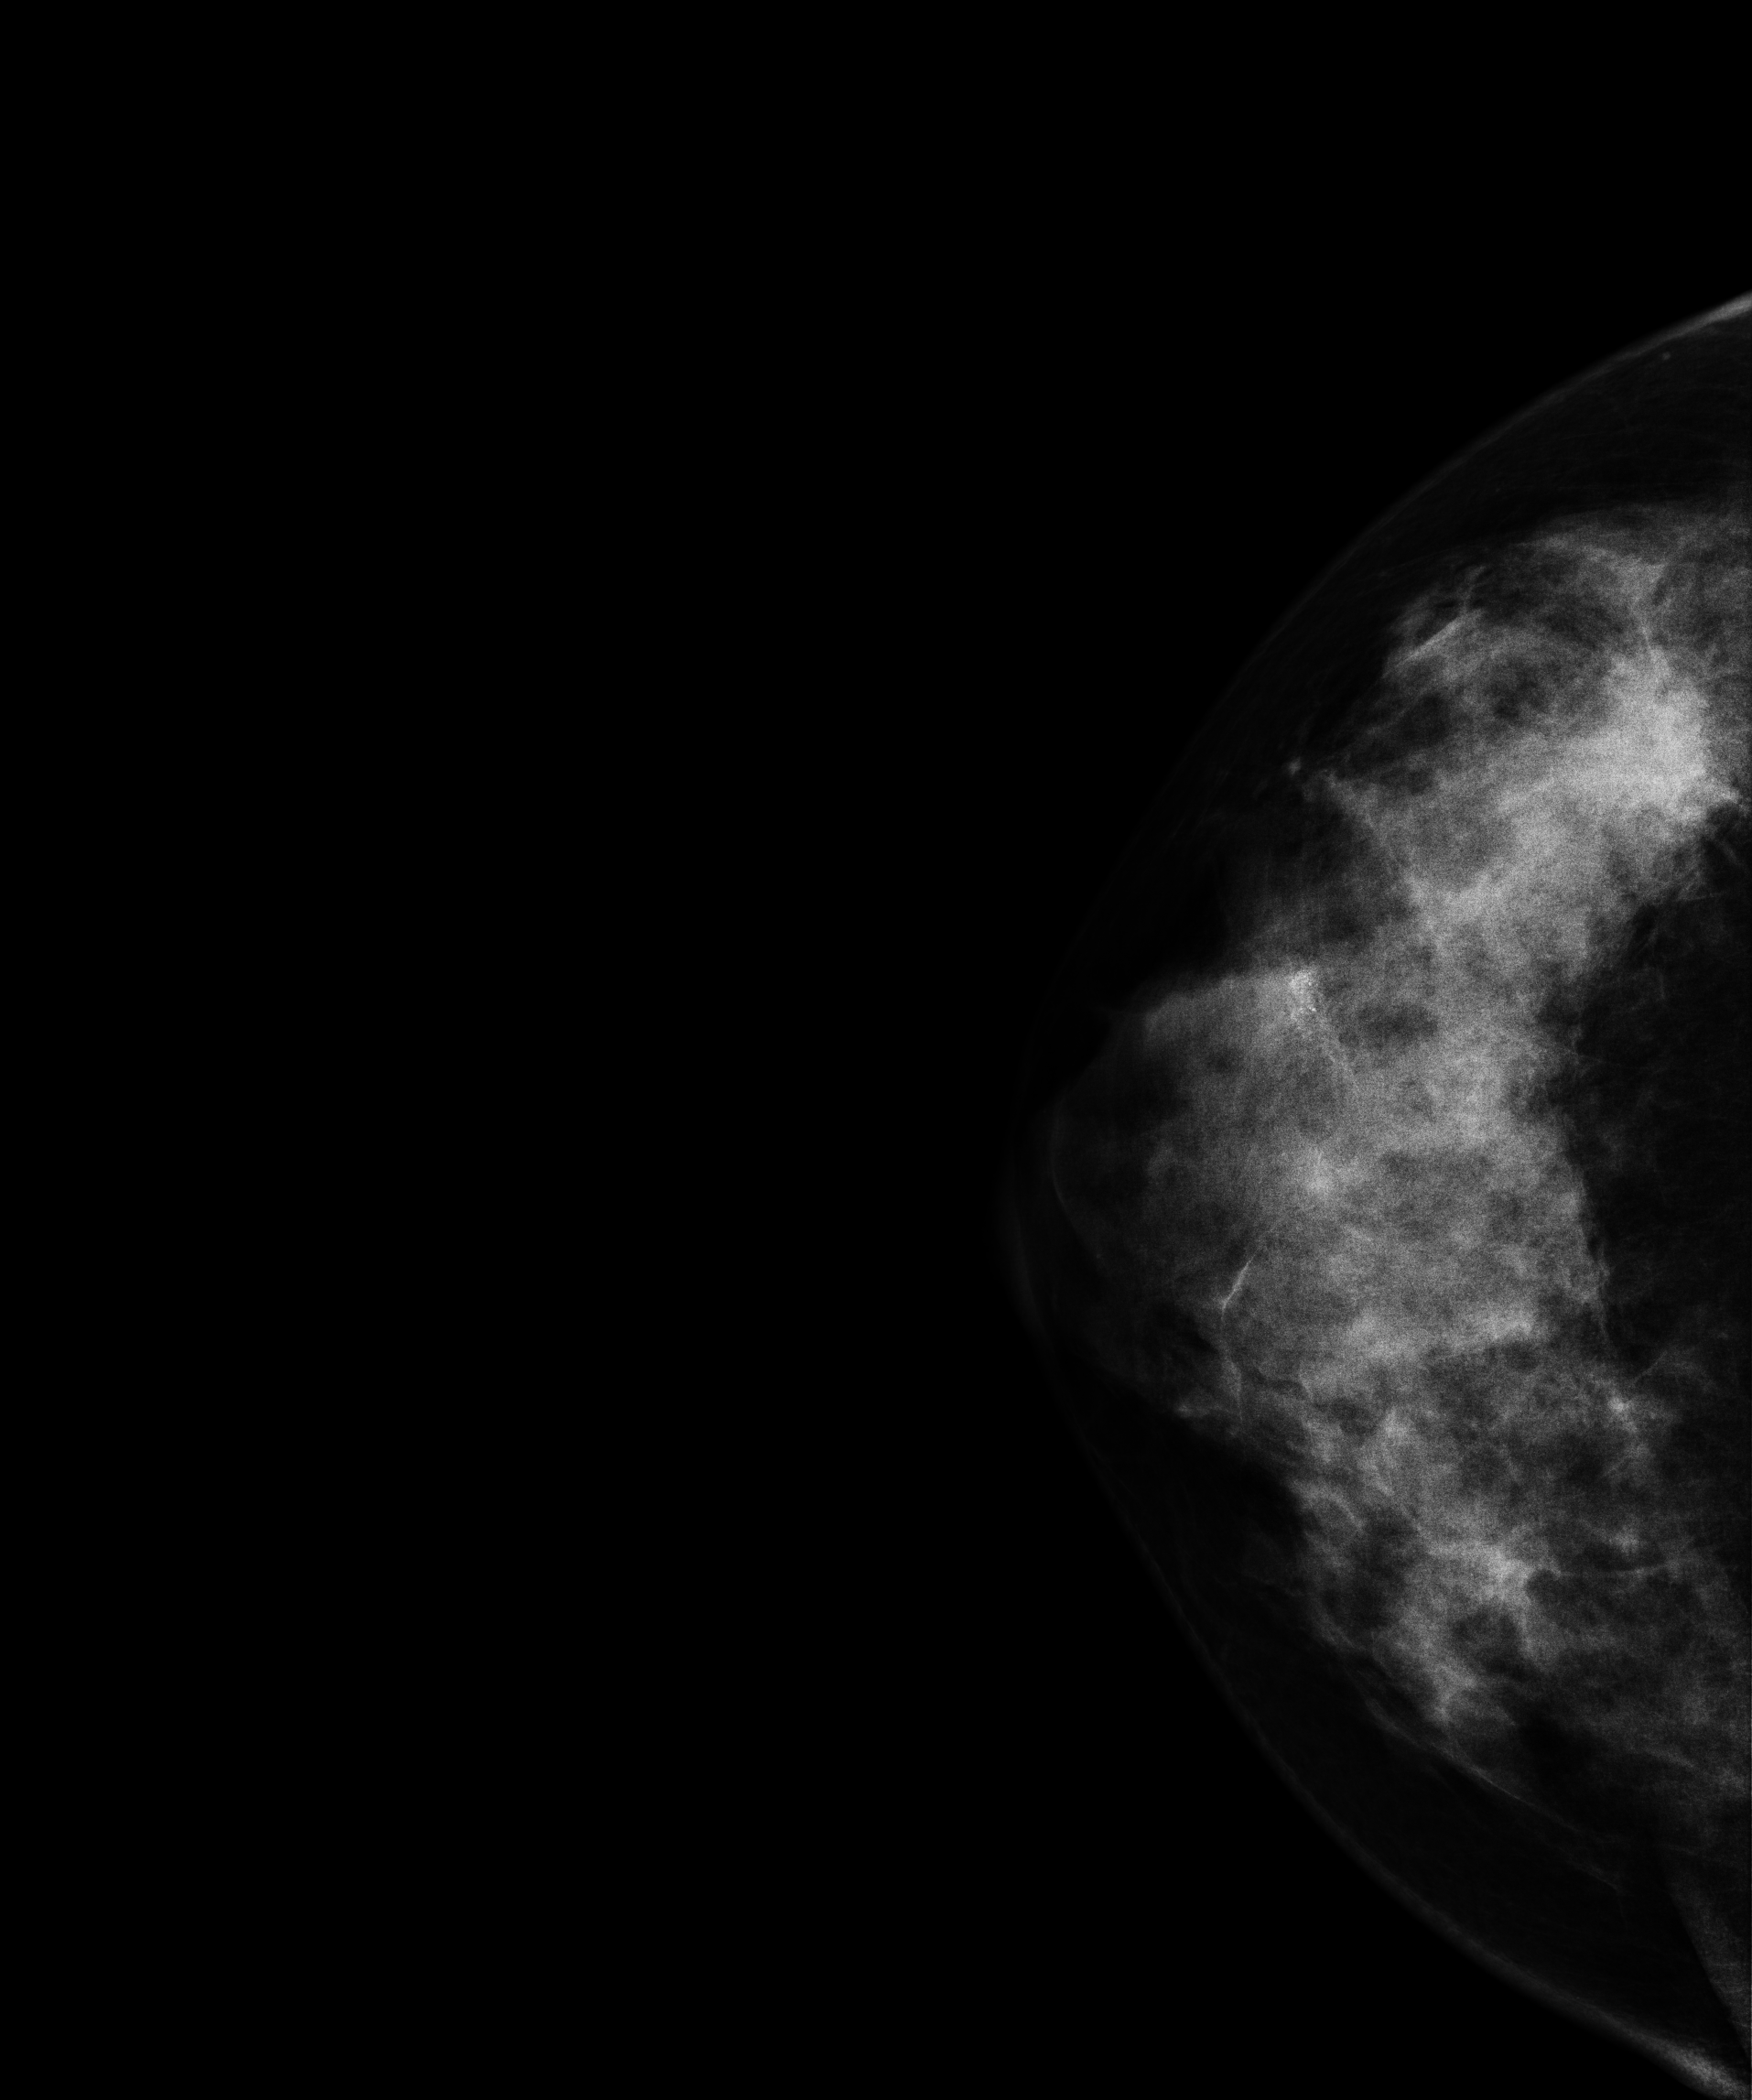
Digital mammography. Right breast, CC projection. Patient age 52.
This breast has a mass and calcifications, histologically confirmed malignant.